Mammogram — right medio-lateral oblique. 55 y/o patient.
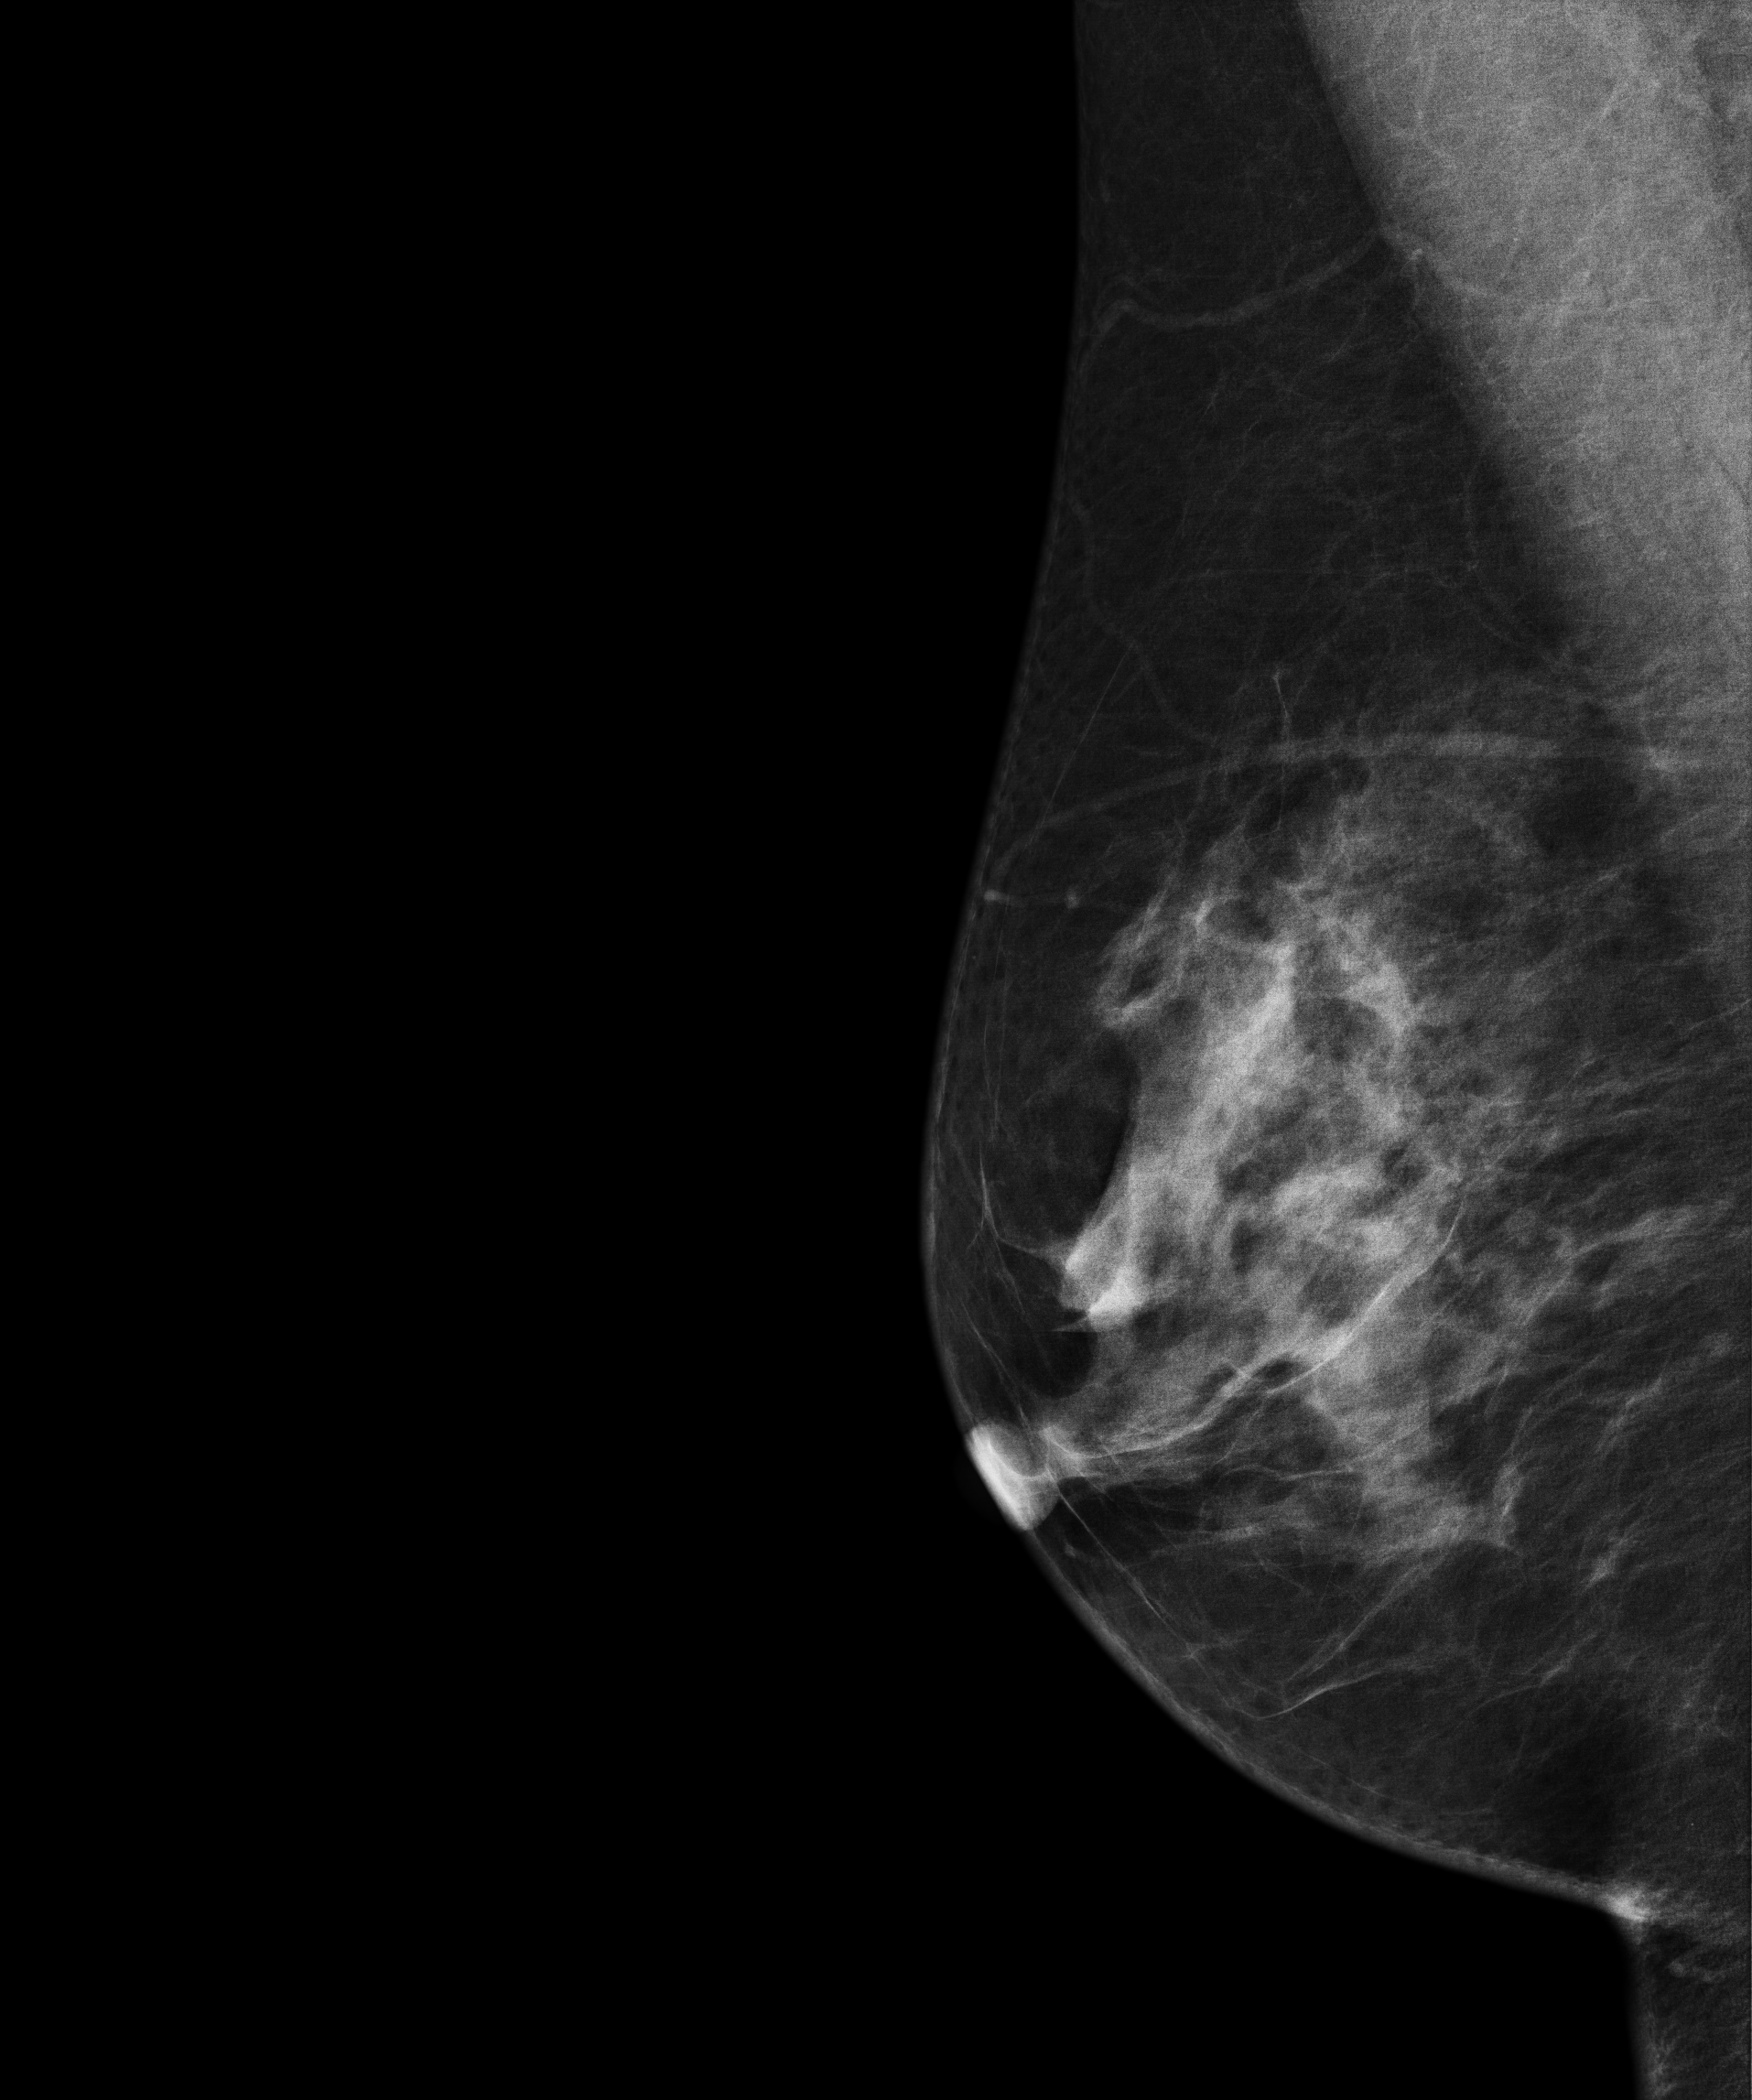
Contralateral breast — no documented abnormality on this side.